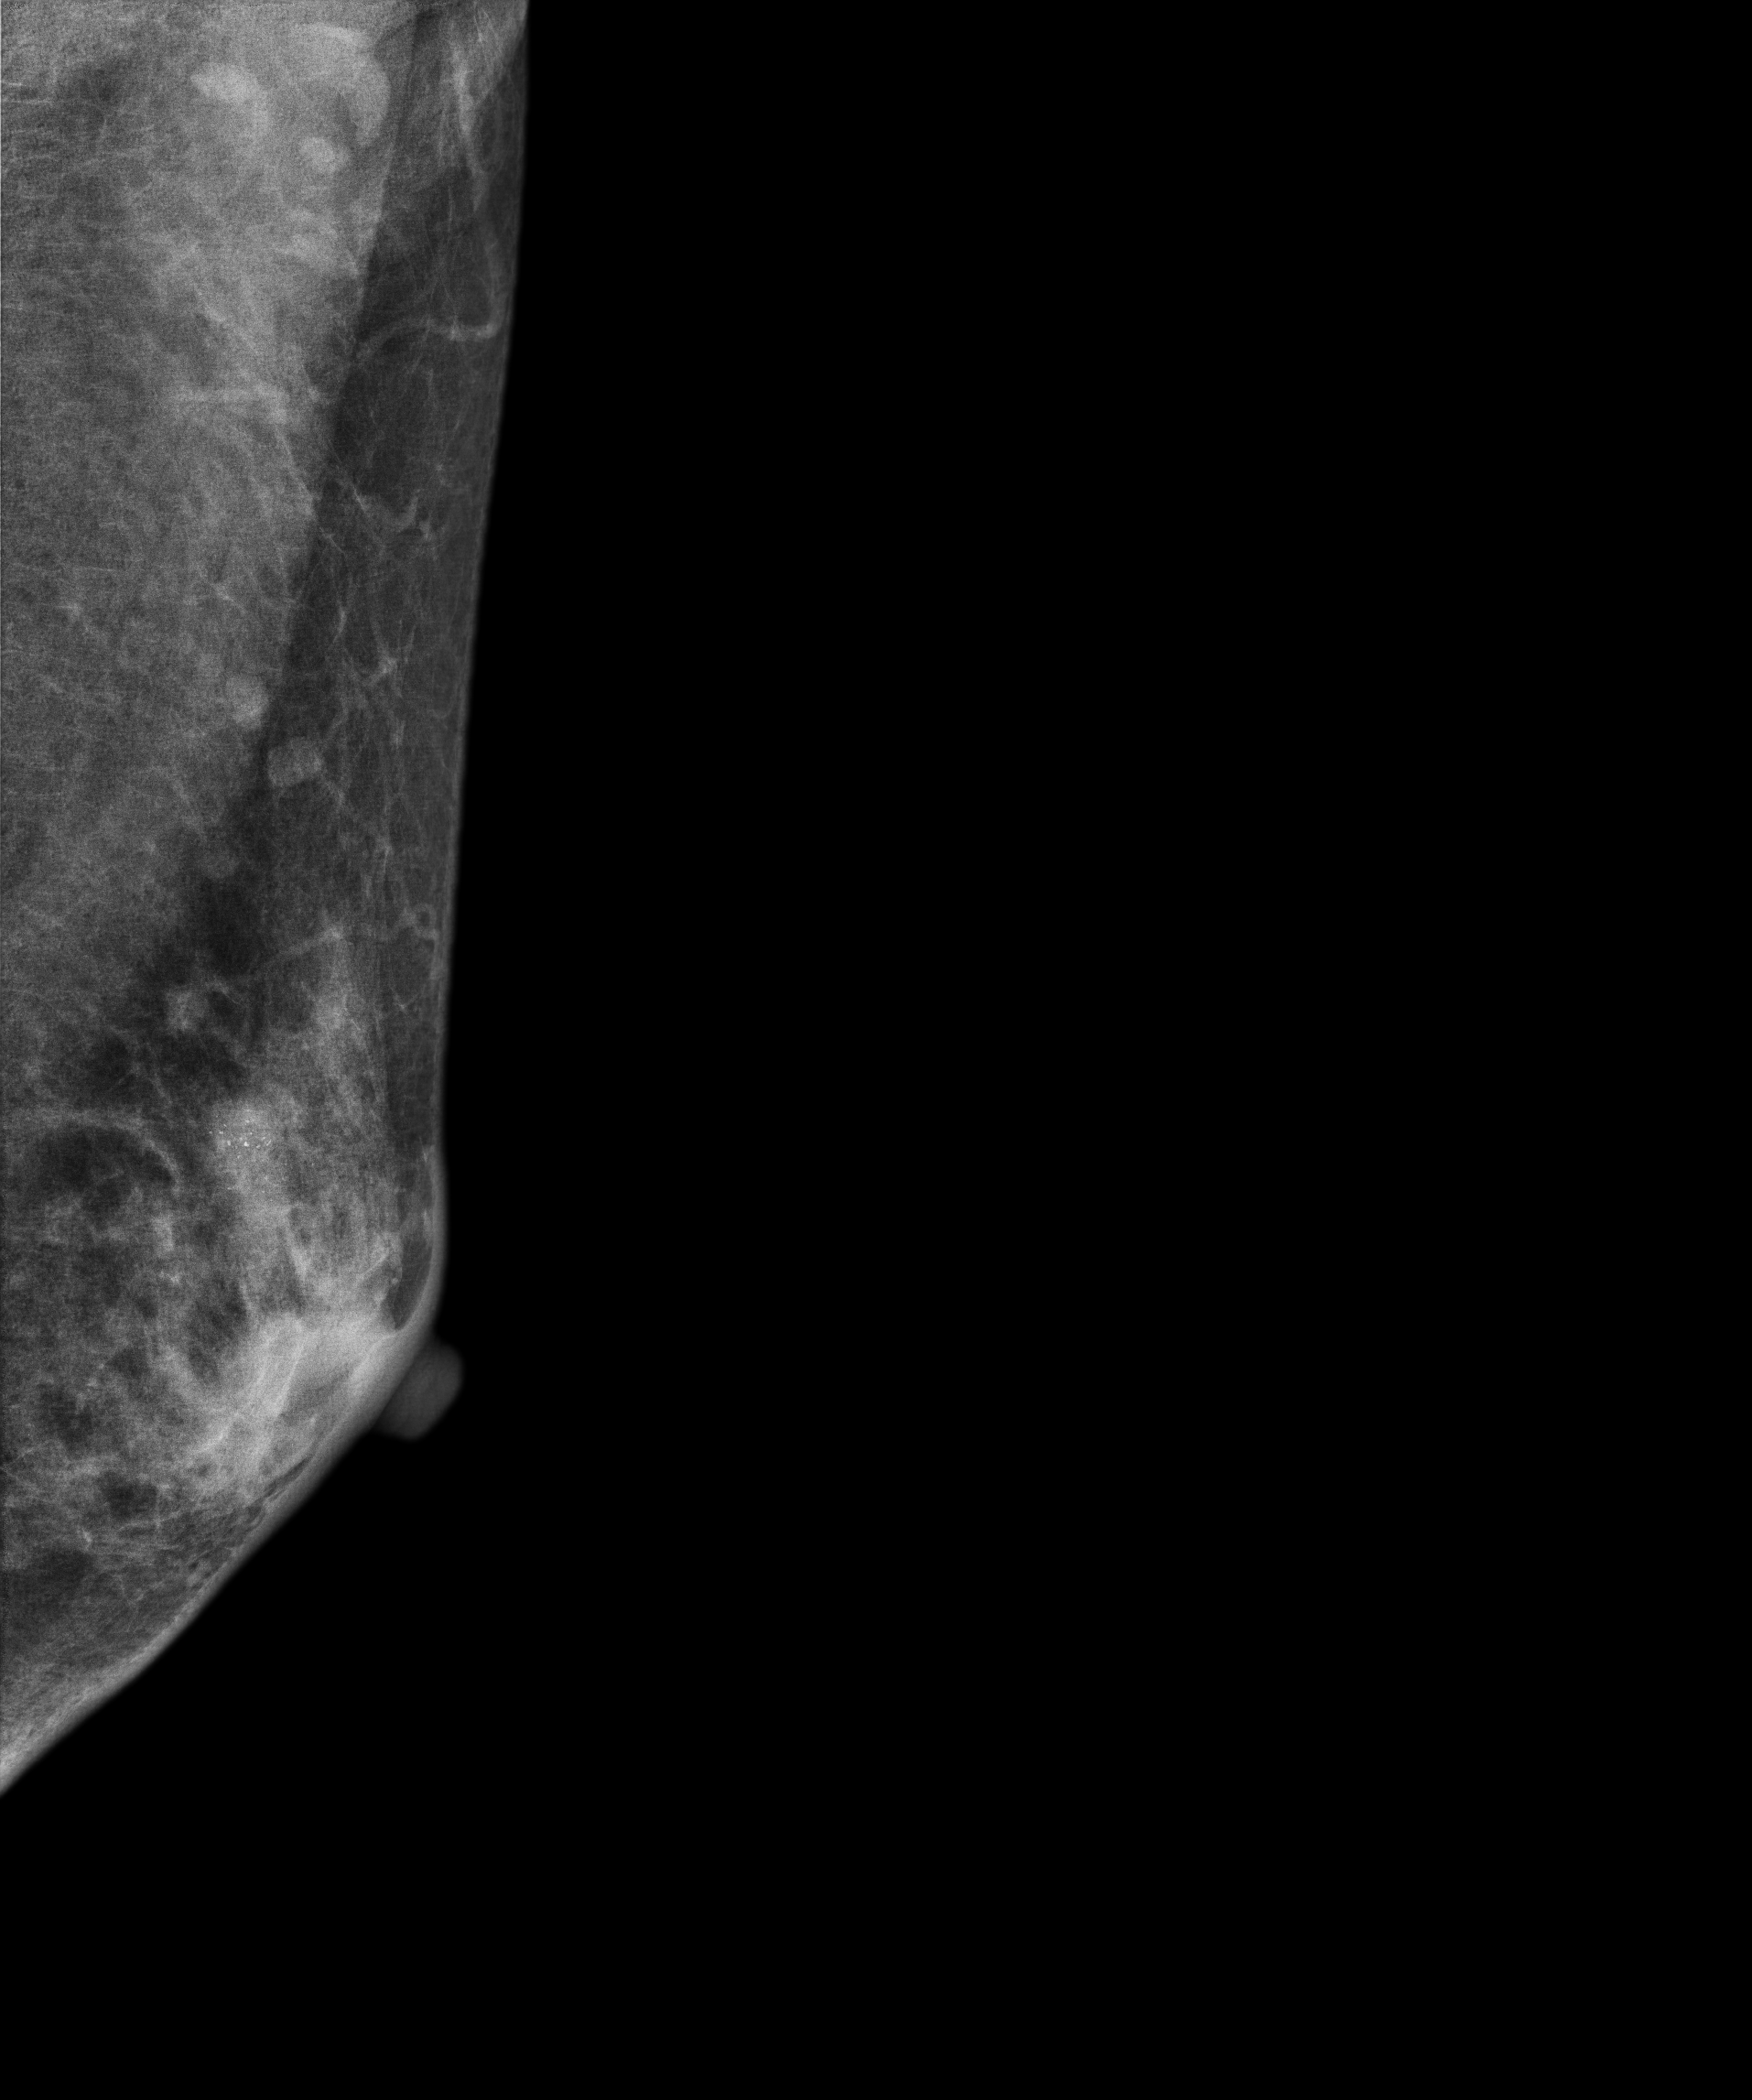
Left-breast mammogram, MLO. 38 y/o patient.
This breast has calcifications, histologically confirmed malignant.